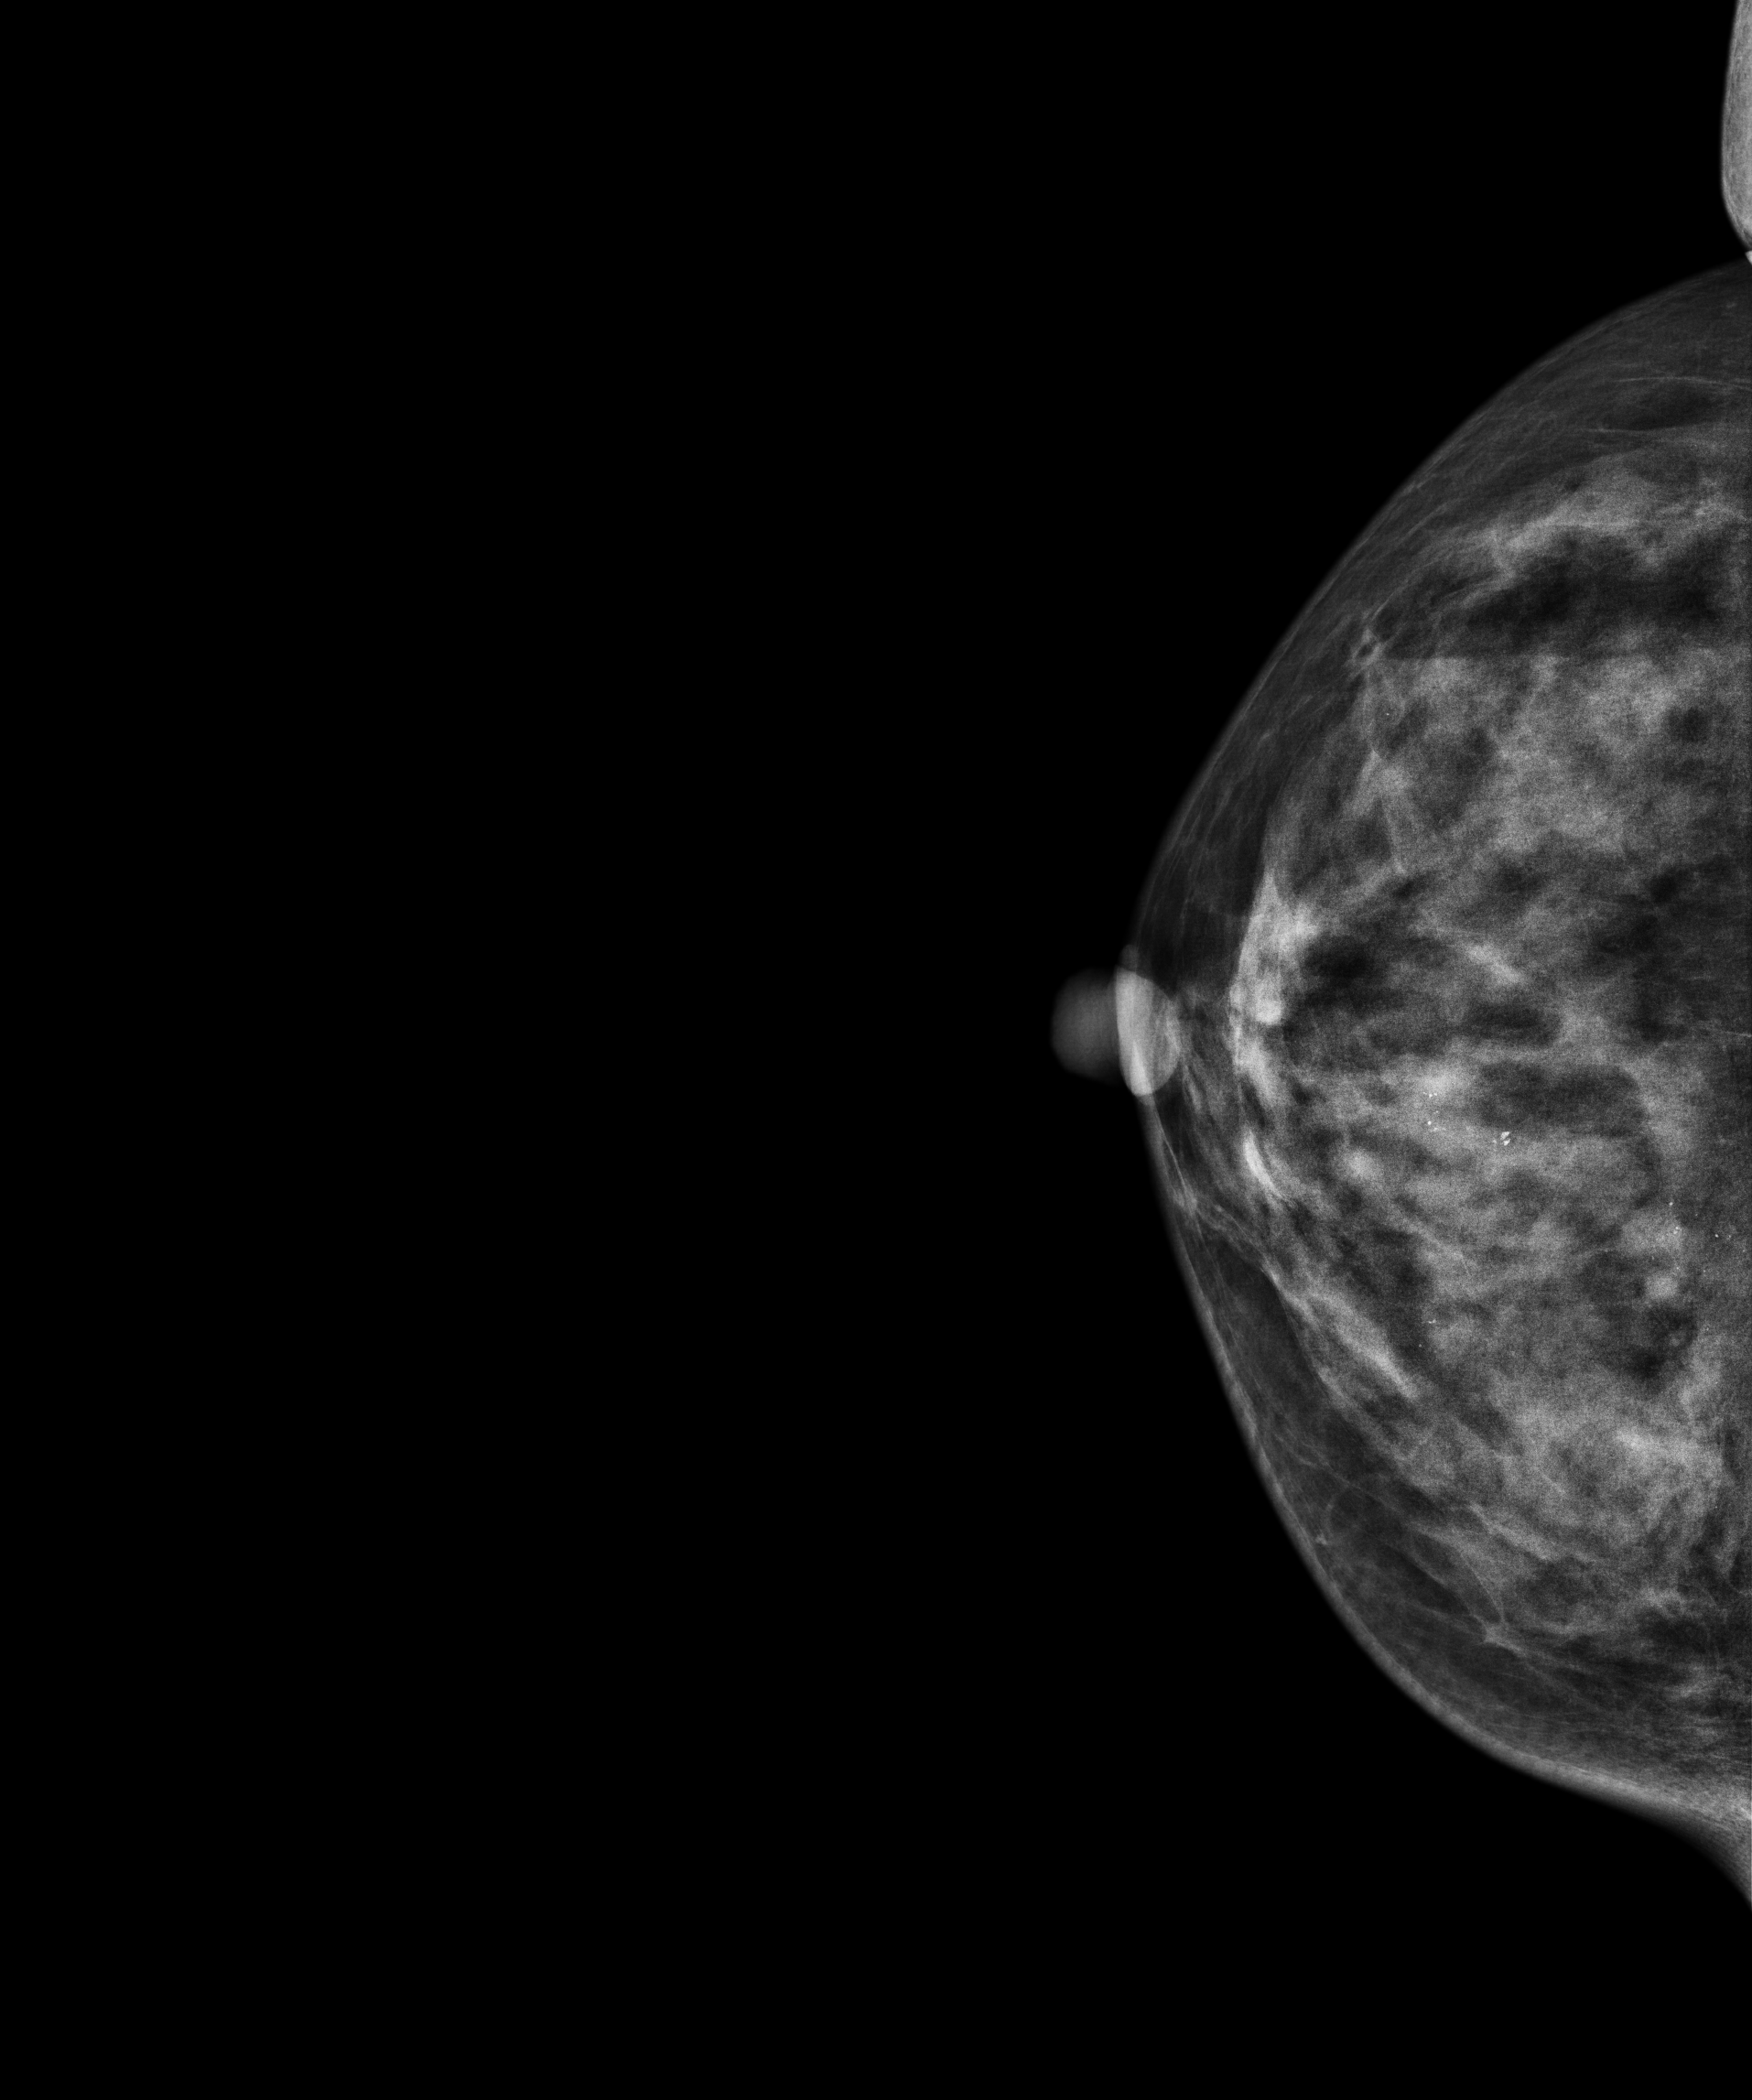
Cranio-caudal mammogram of the right breast. 48-year-old patient.
This breast has calcifications, pathology-confirmed benign.